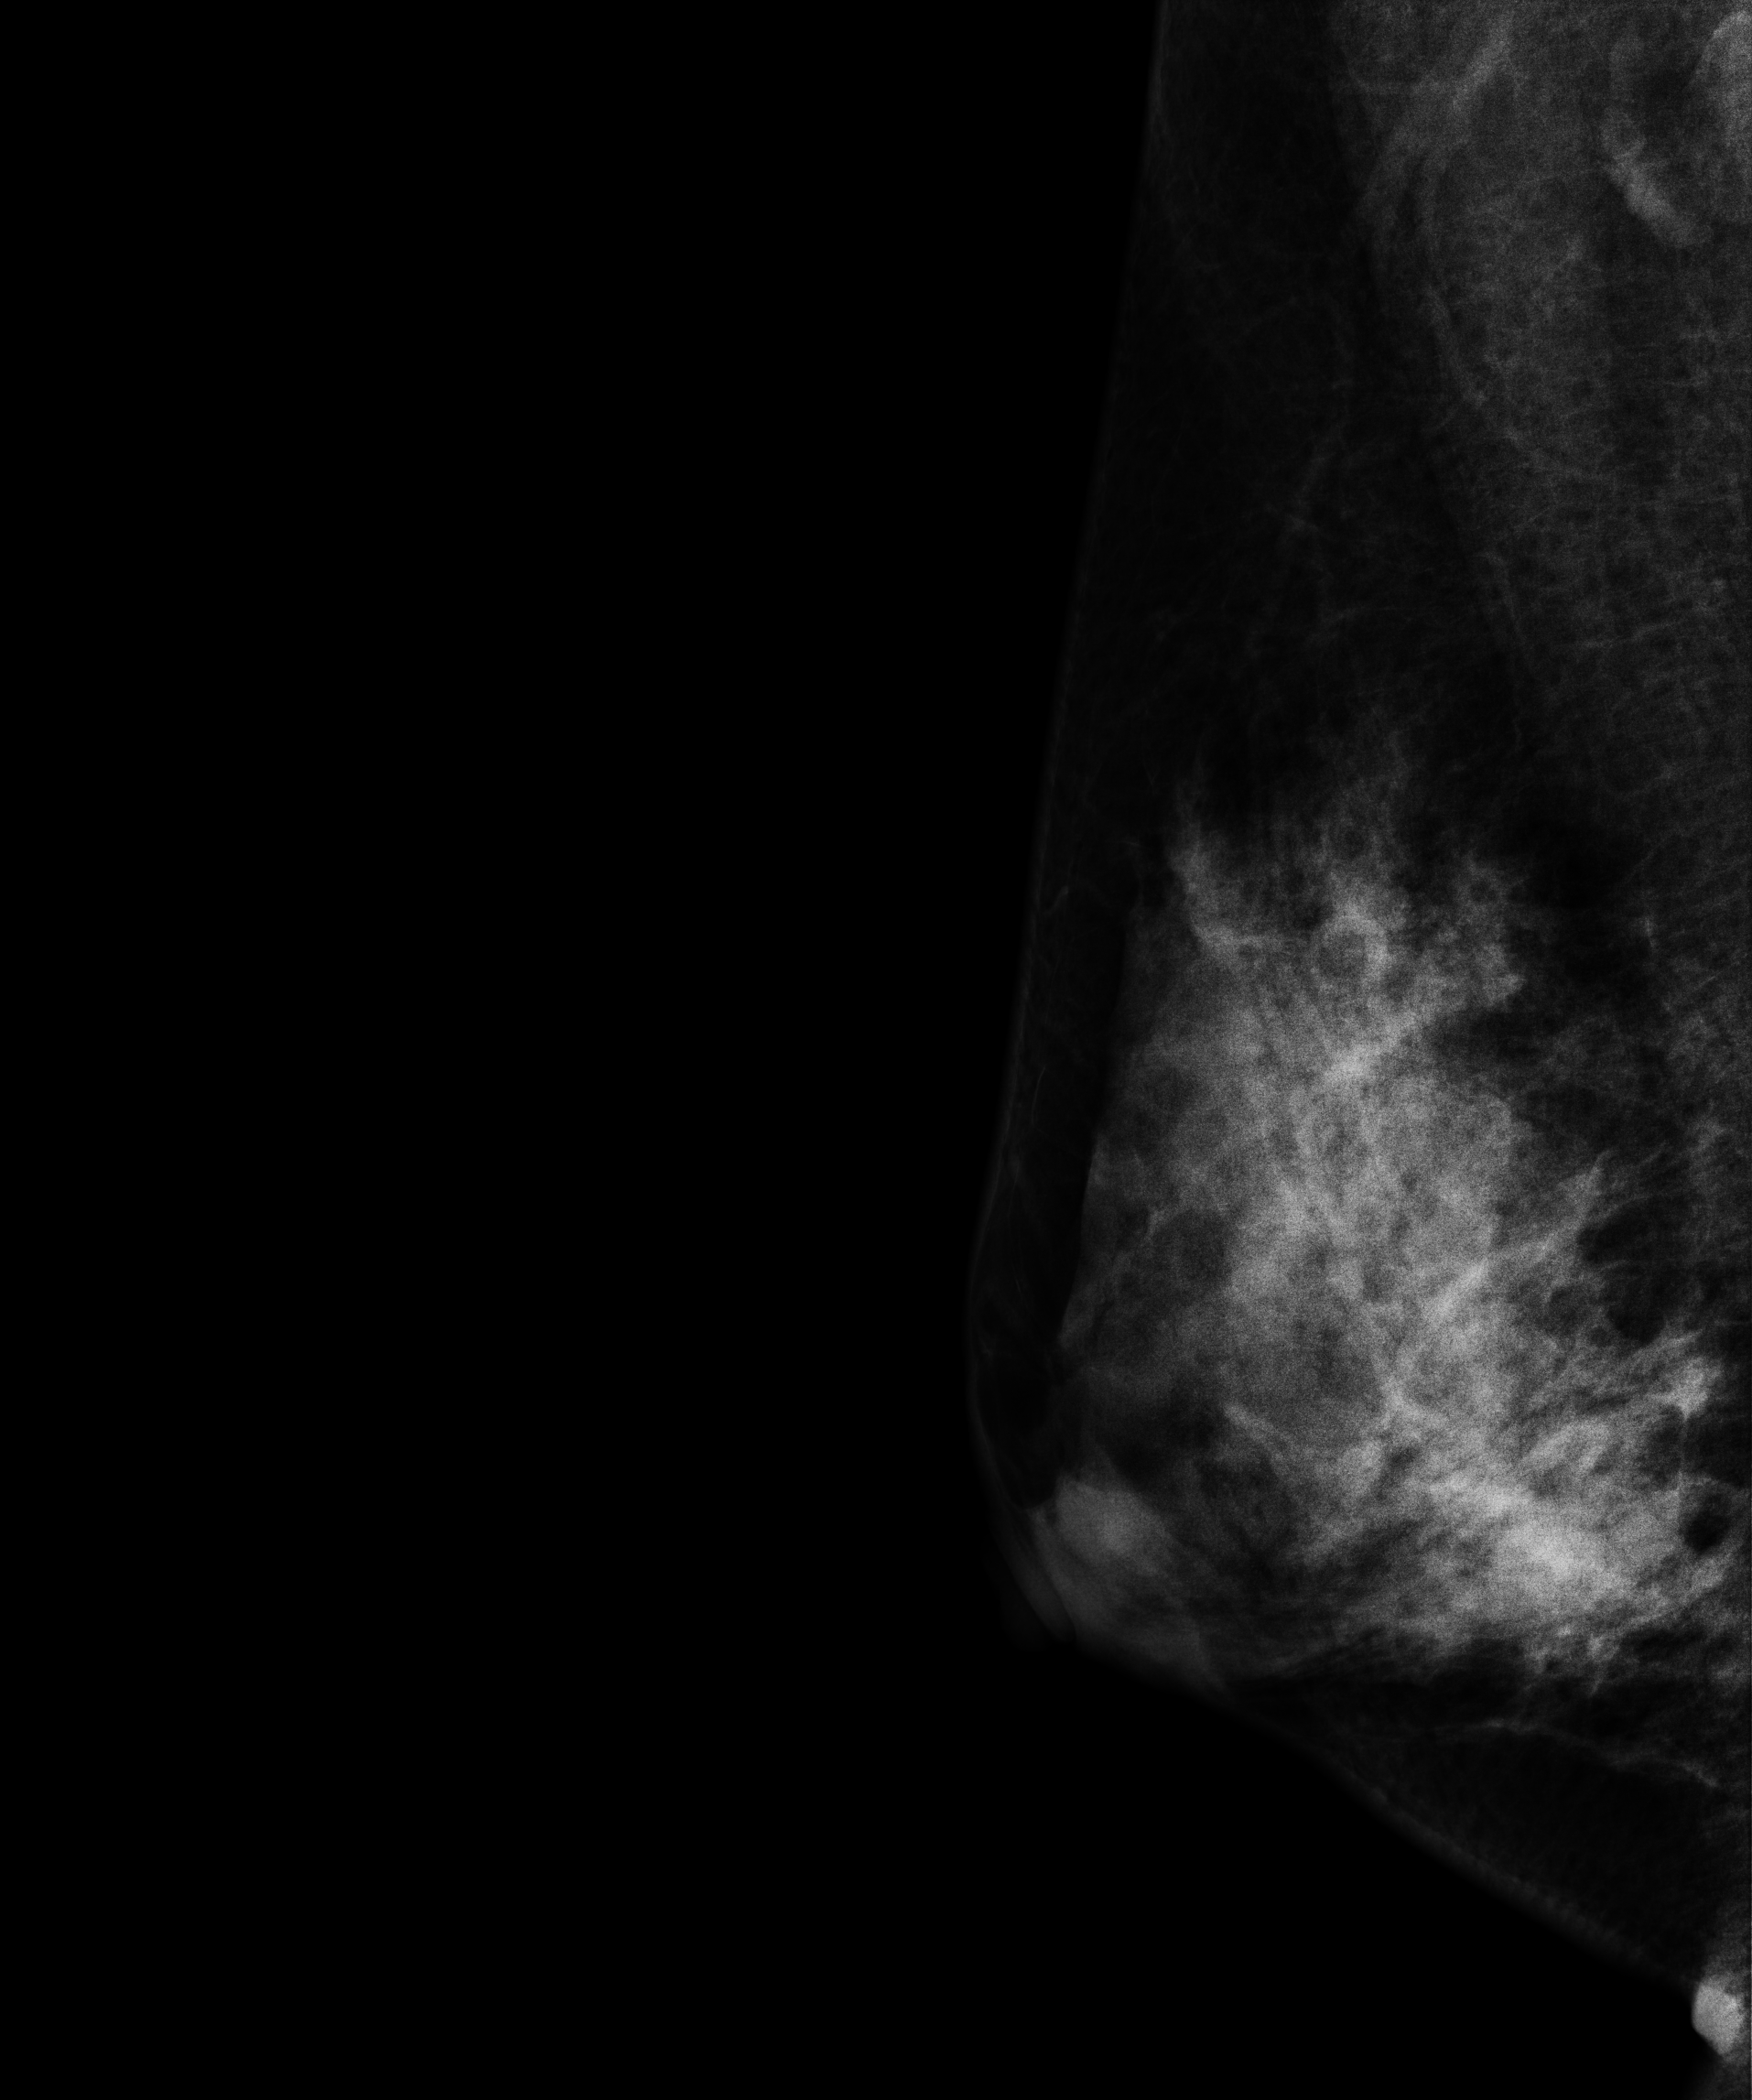
Mammogram, right breast, medio-lateral oblique view. Patient age 44.
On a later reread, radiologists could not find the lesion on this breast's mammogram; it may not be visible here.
This breast has a mass, biopsy-confirmed benign.